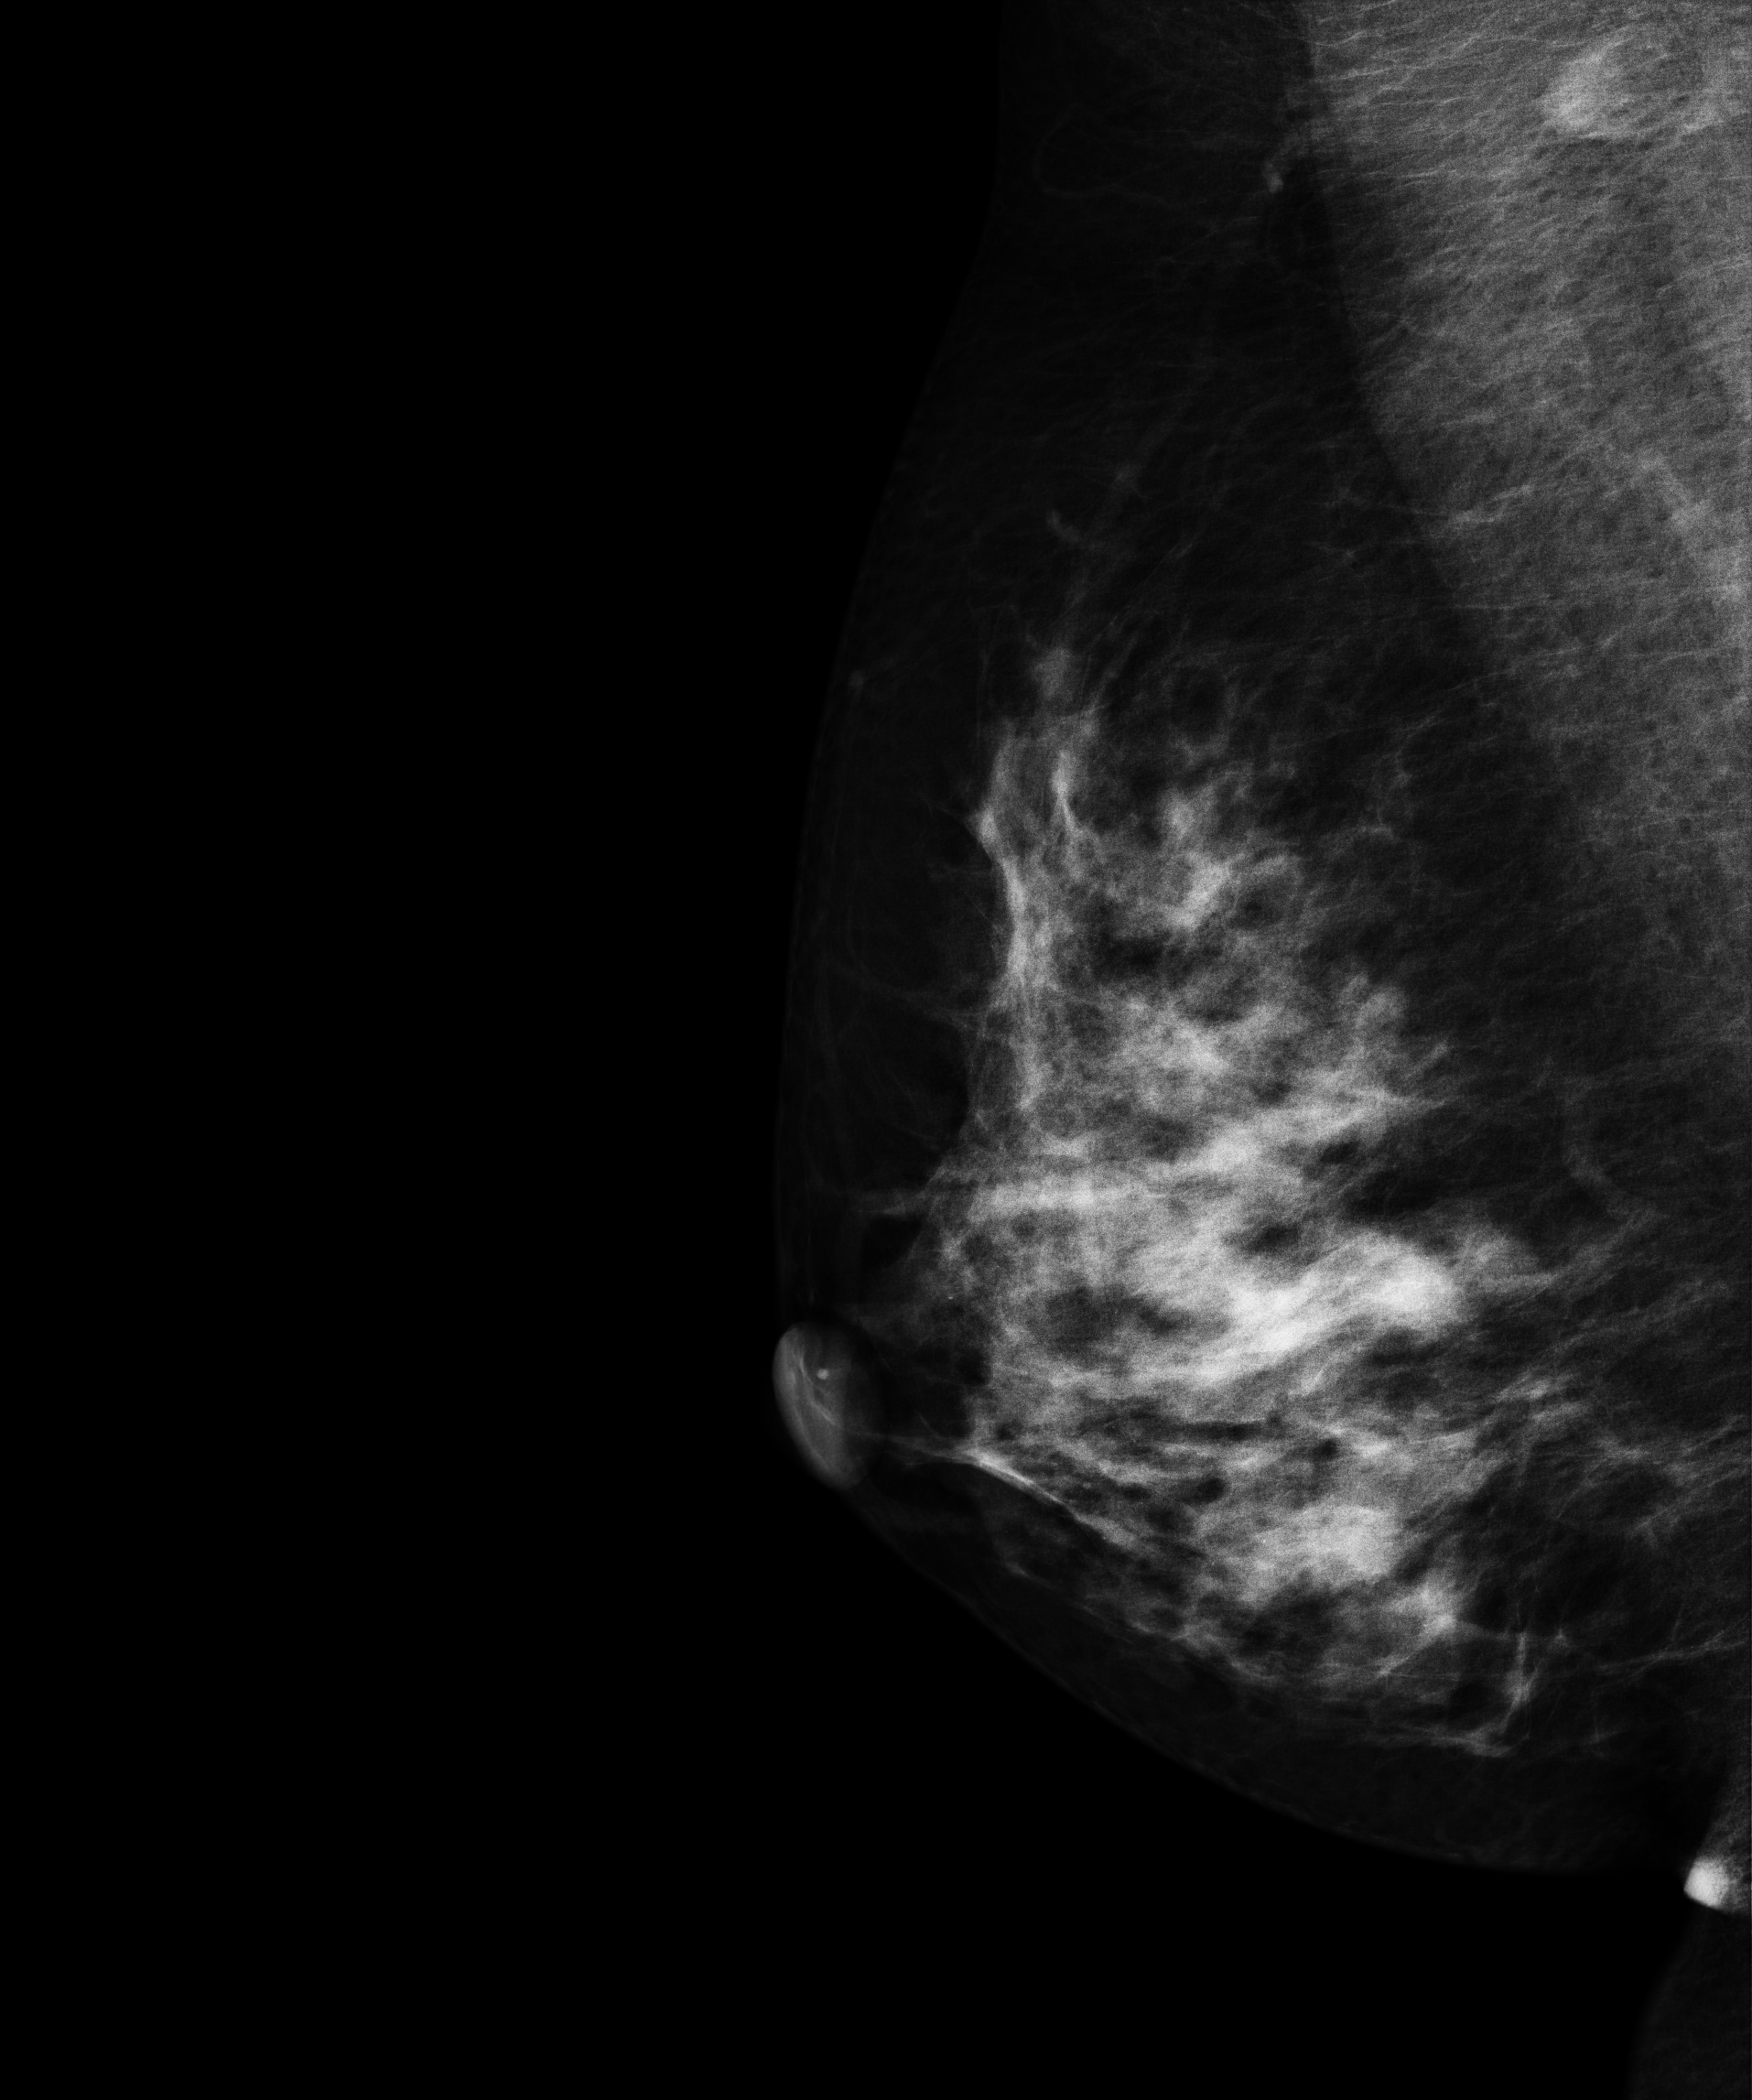
Mammogram, right breast, medio-lateral oblique view. Patient age 51.
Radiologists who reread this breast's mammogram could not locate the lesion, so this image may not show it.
This breast has a mass, biopsy-proven benign.